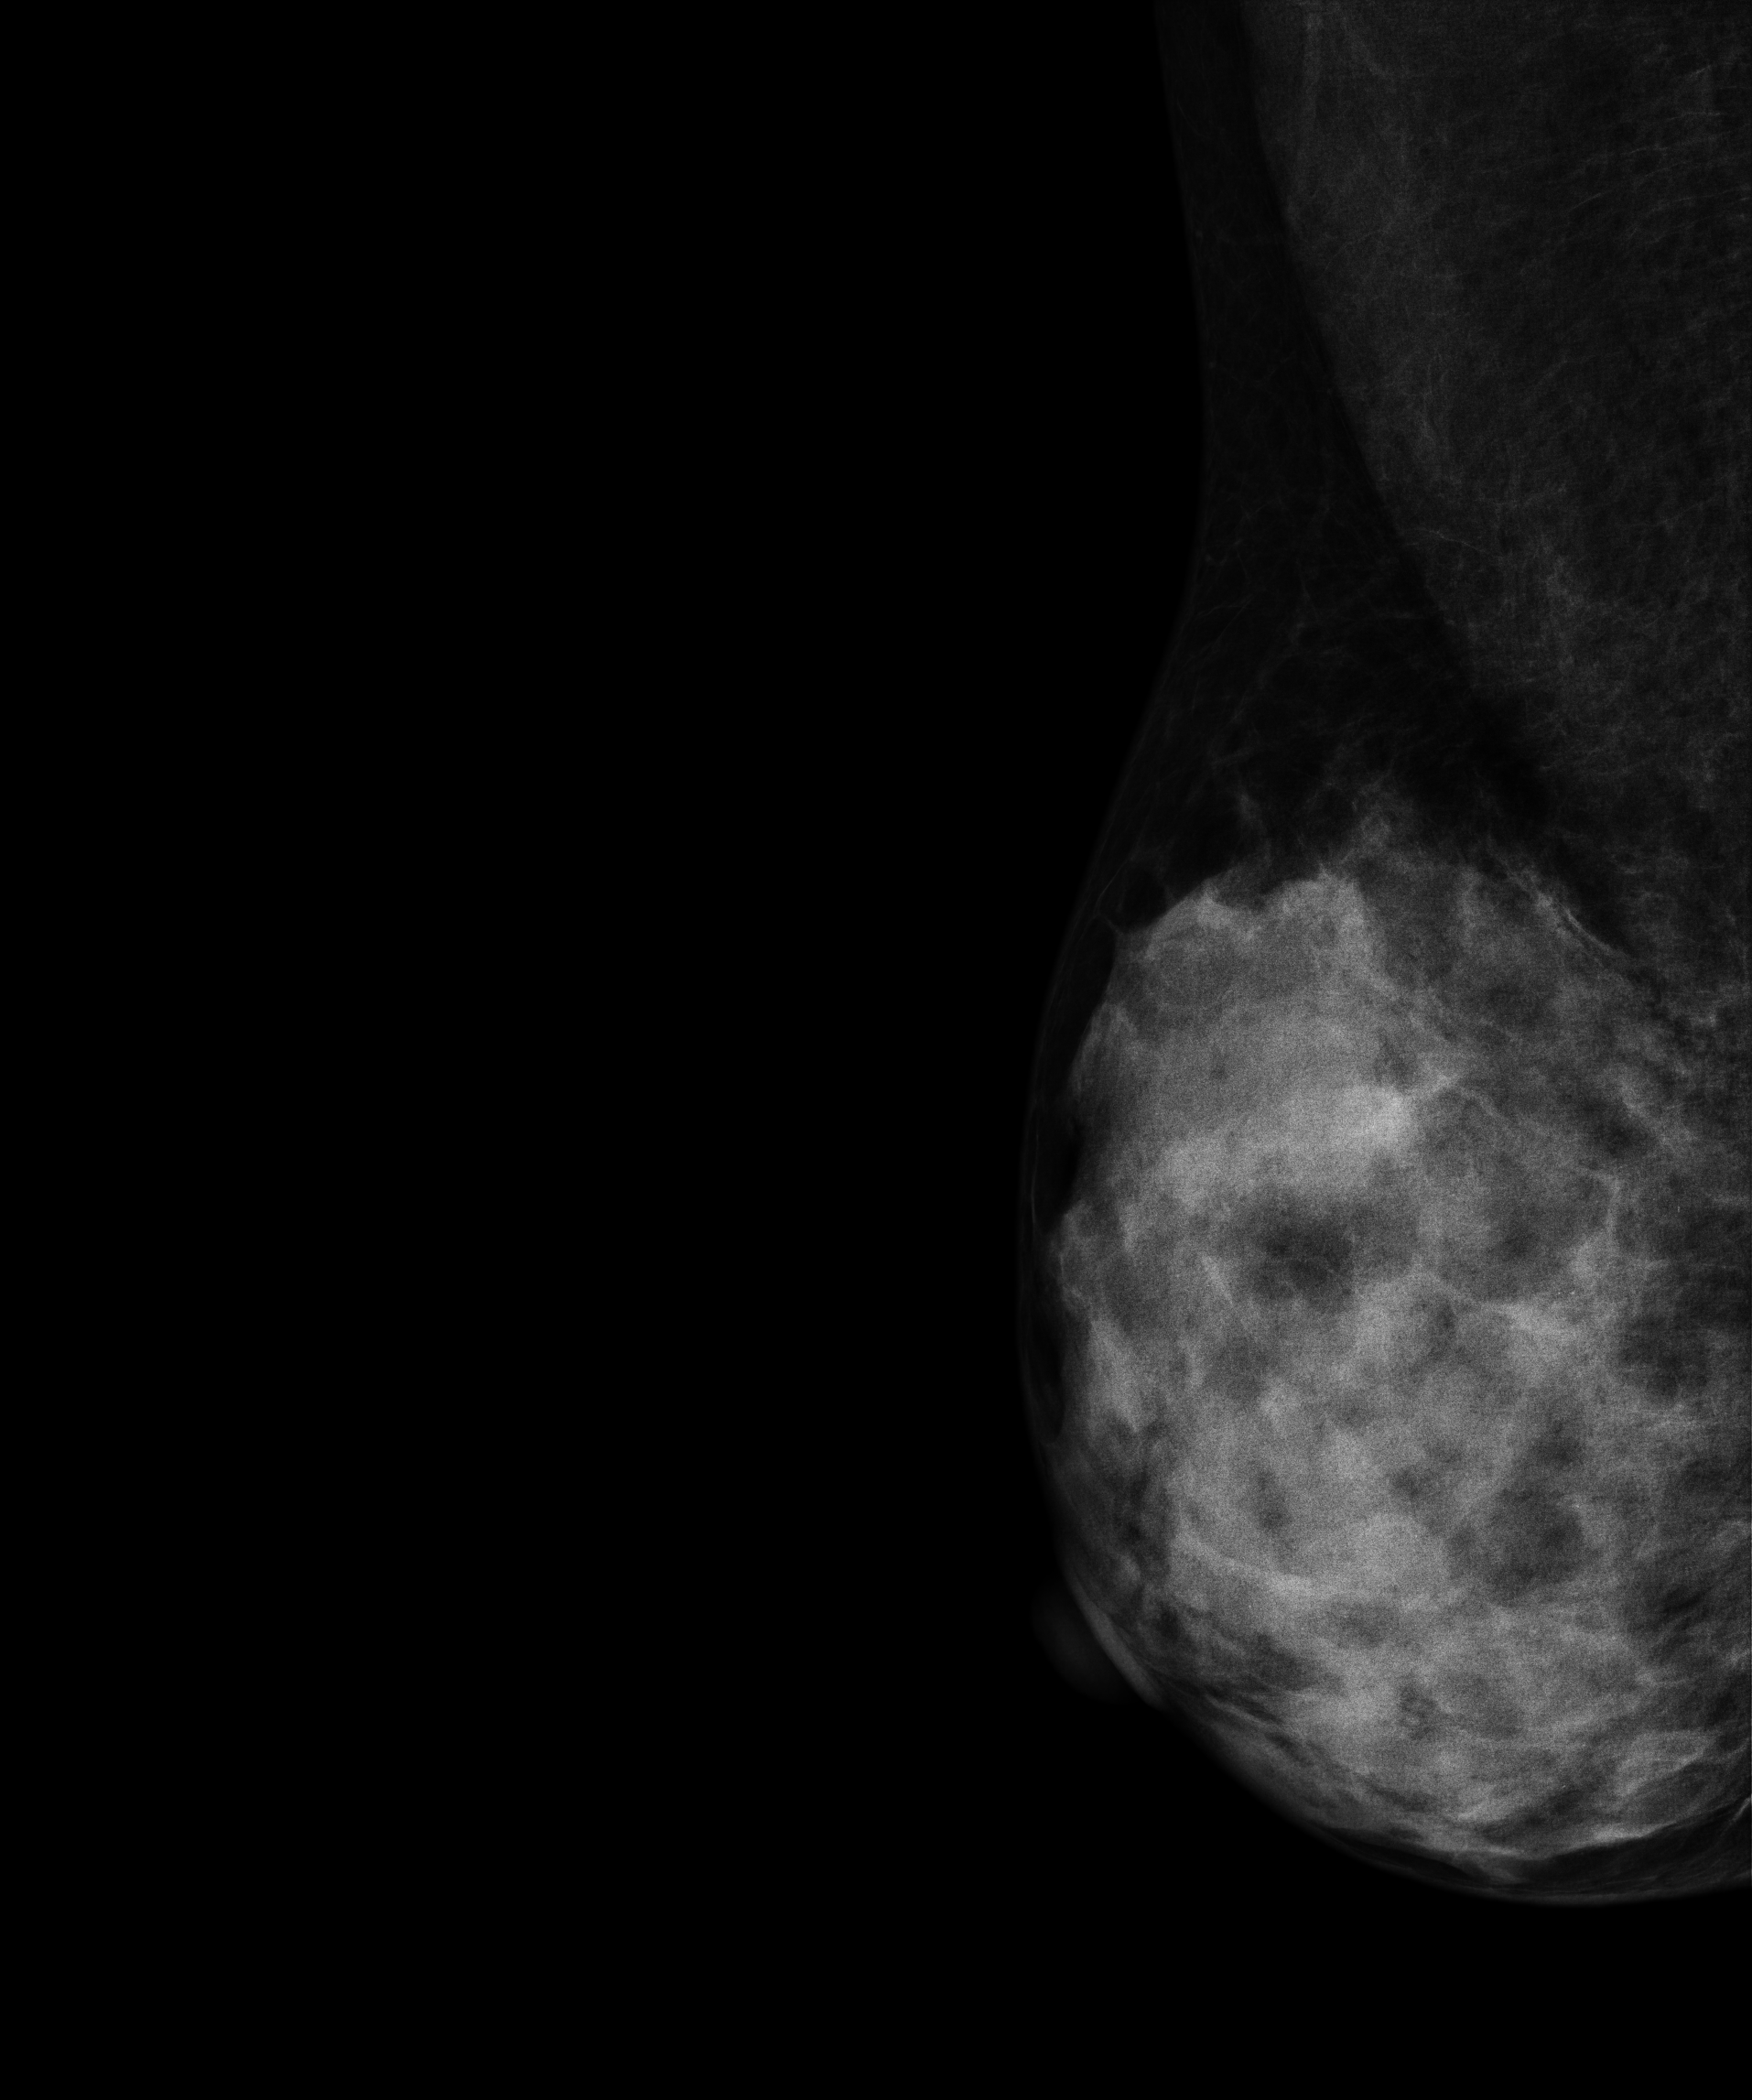
Mammogram — right medio-lateral oblique. 44-year-old patient.
This breast has a mass and calcifications, biopsy-proven benign.